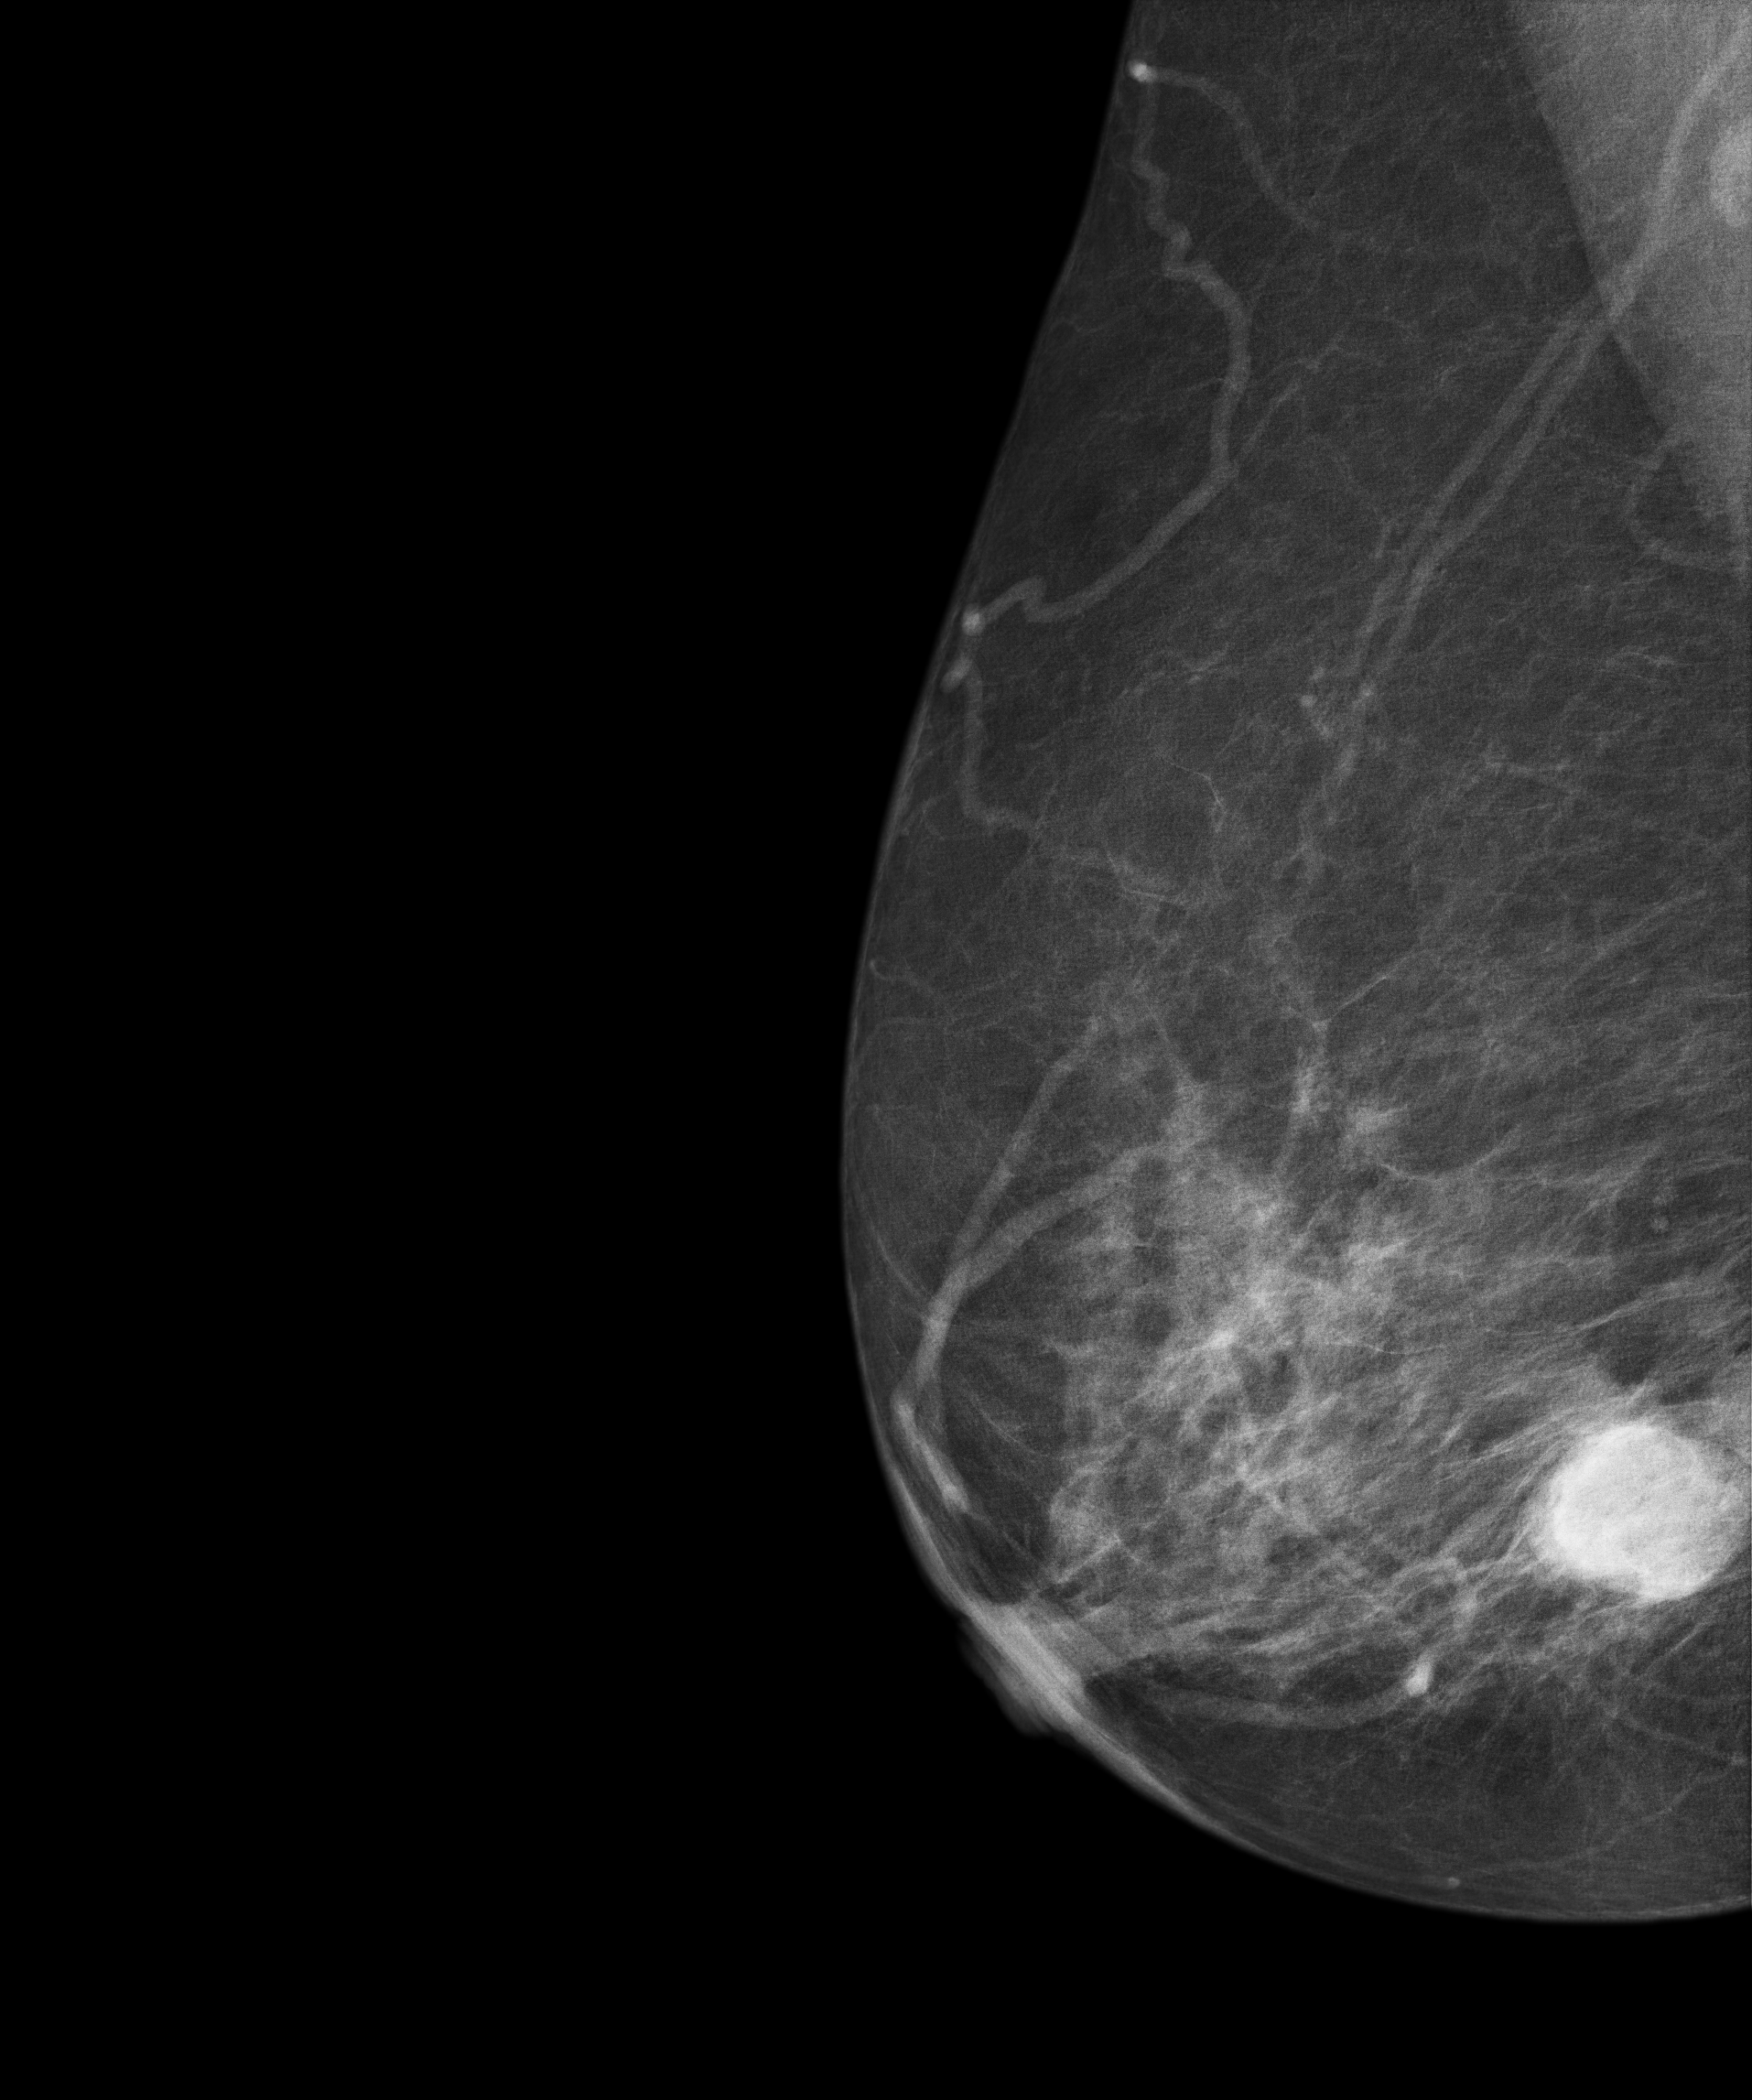
Digital mammography. Right breast, medio-lateral oblique projection. 85 y/o patient.
This breast has a mass, pathology-confirmed malignant. Molecular subtype: luminal B.